Digital mammography. Right breast, medio-lateral oblique projection. Patient age 51.
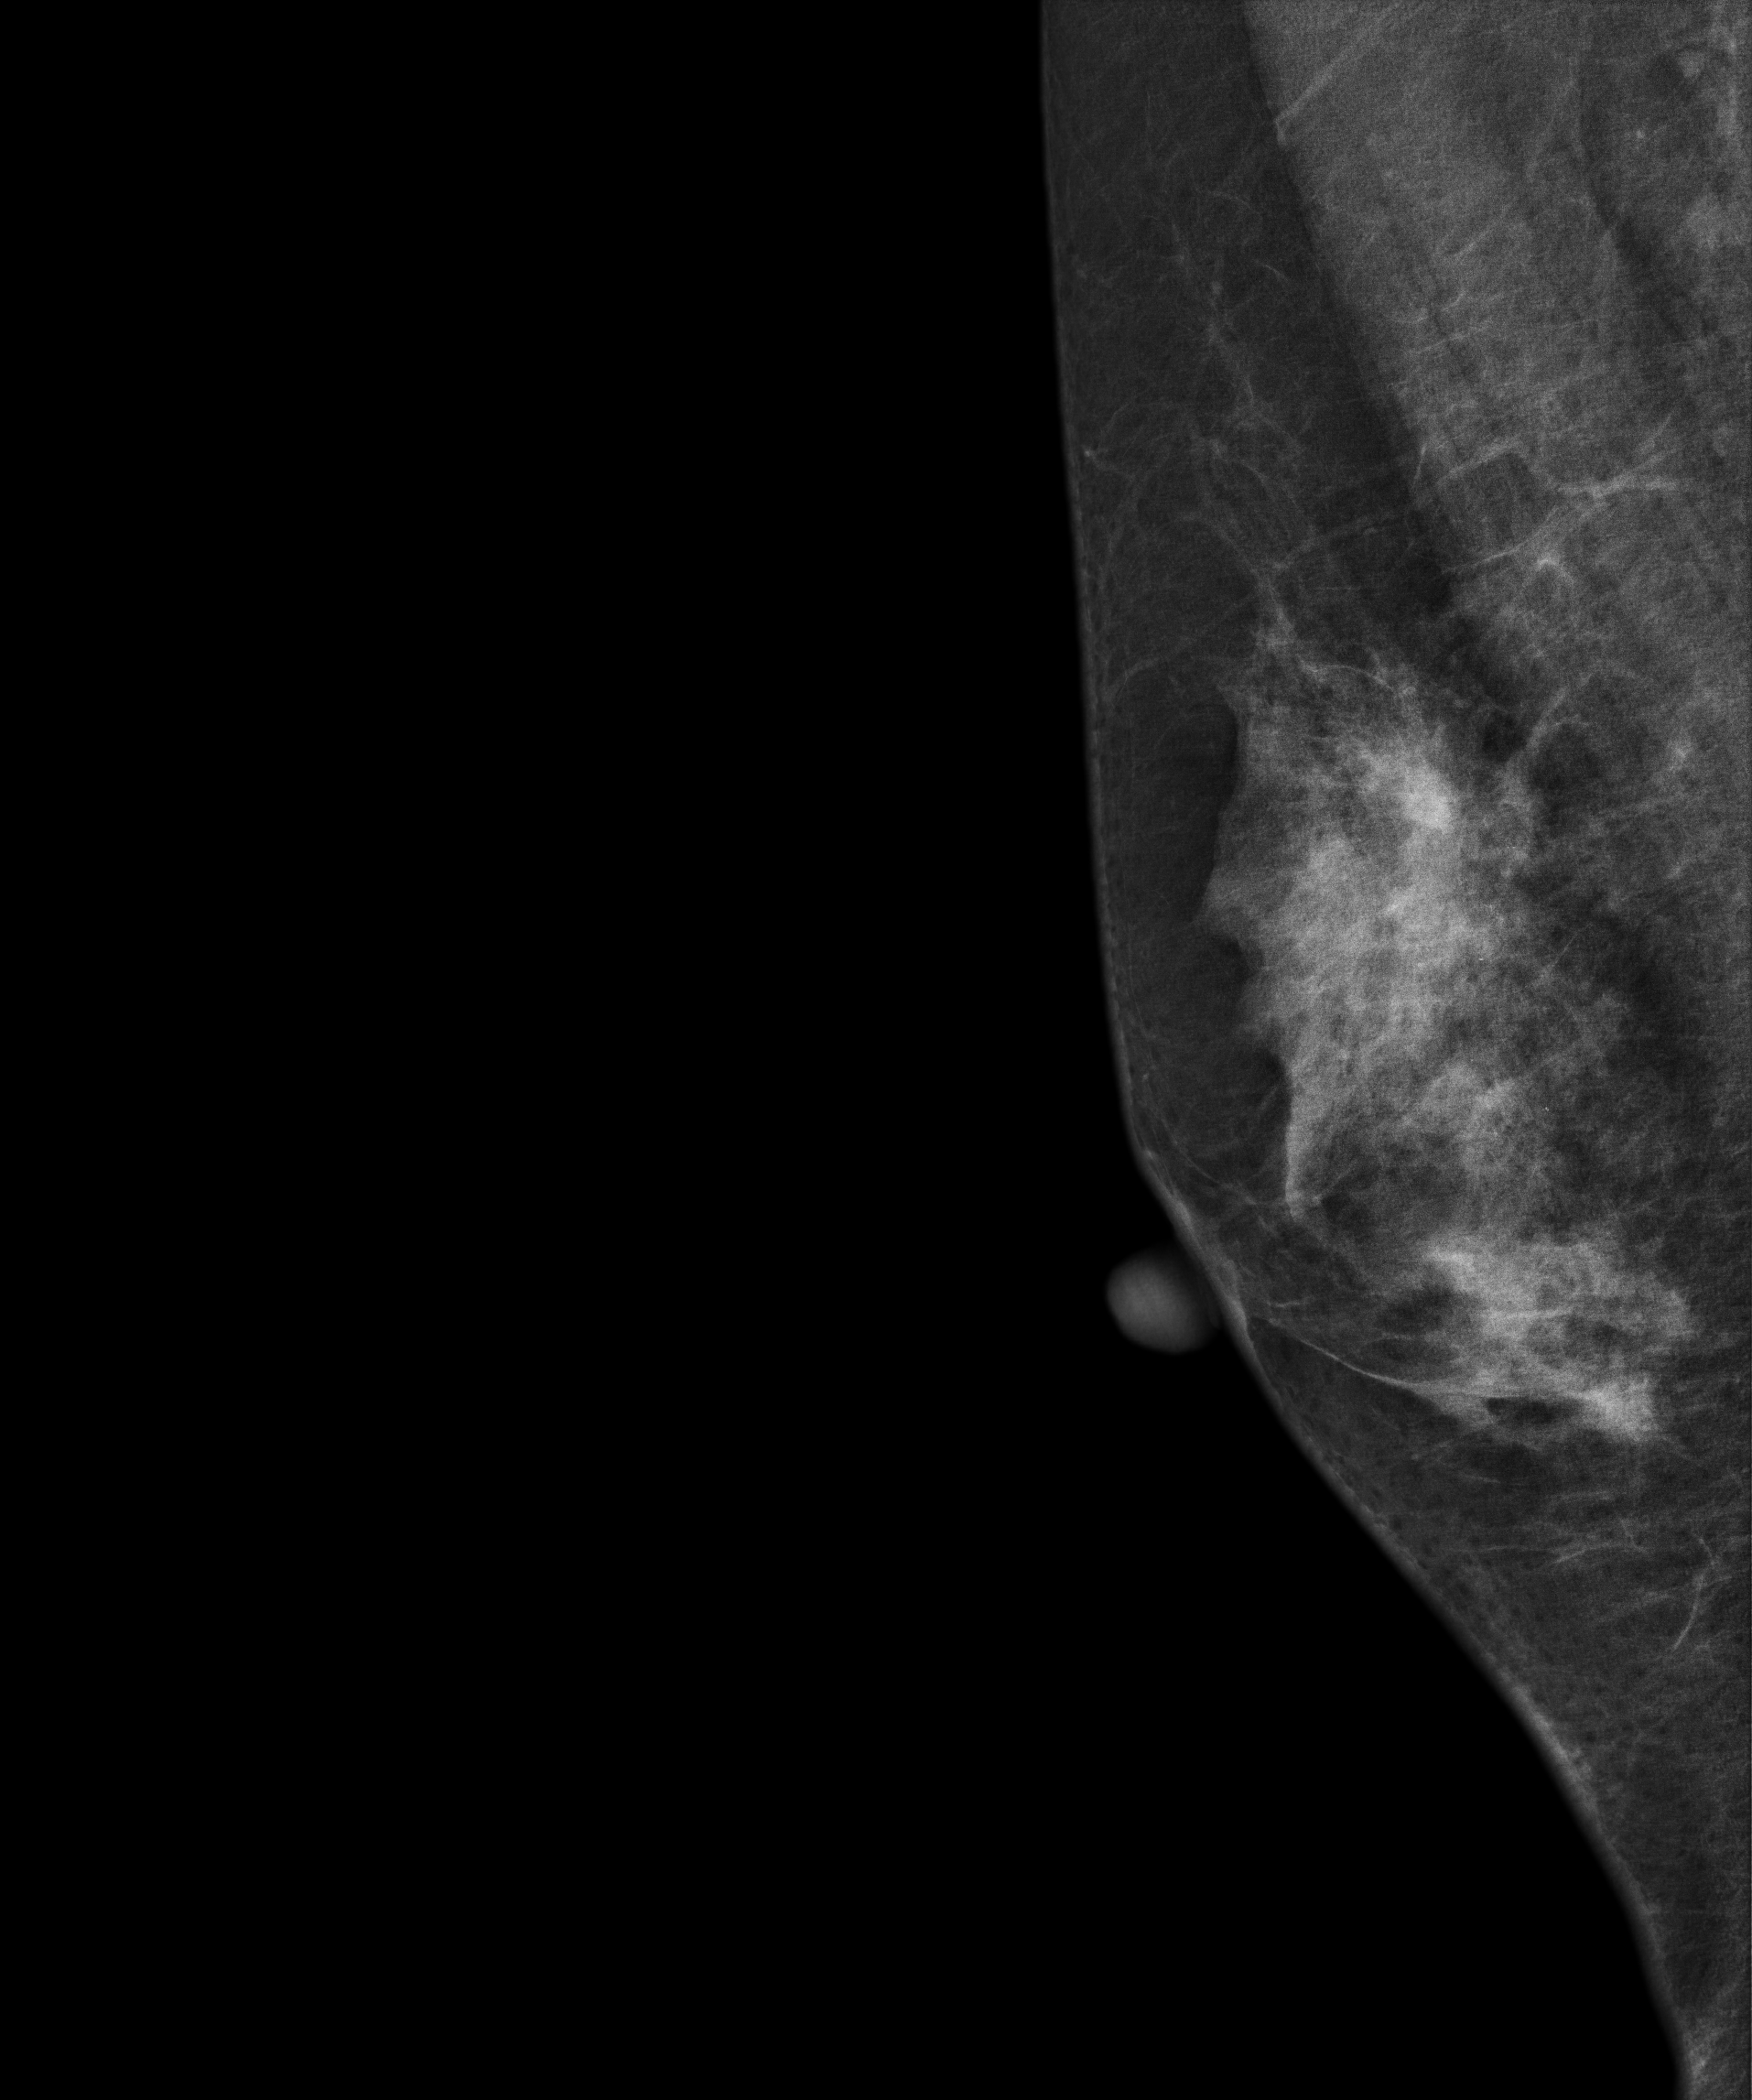
This breast has a mass and calcifications, pathology-confirmed malignant. Molecular subtype: luminal B.